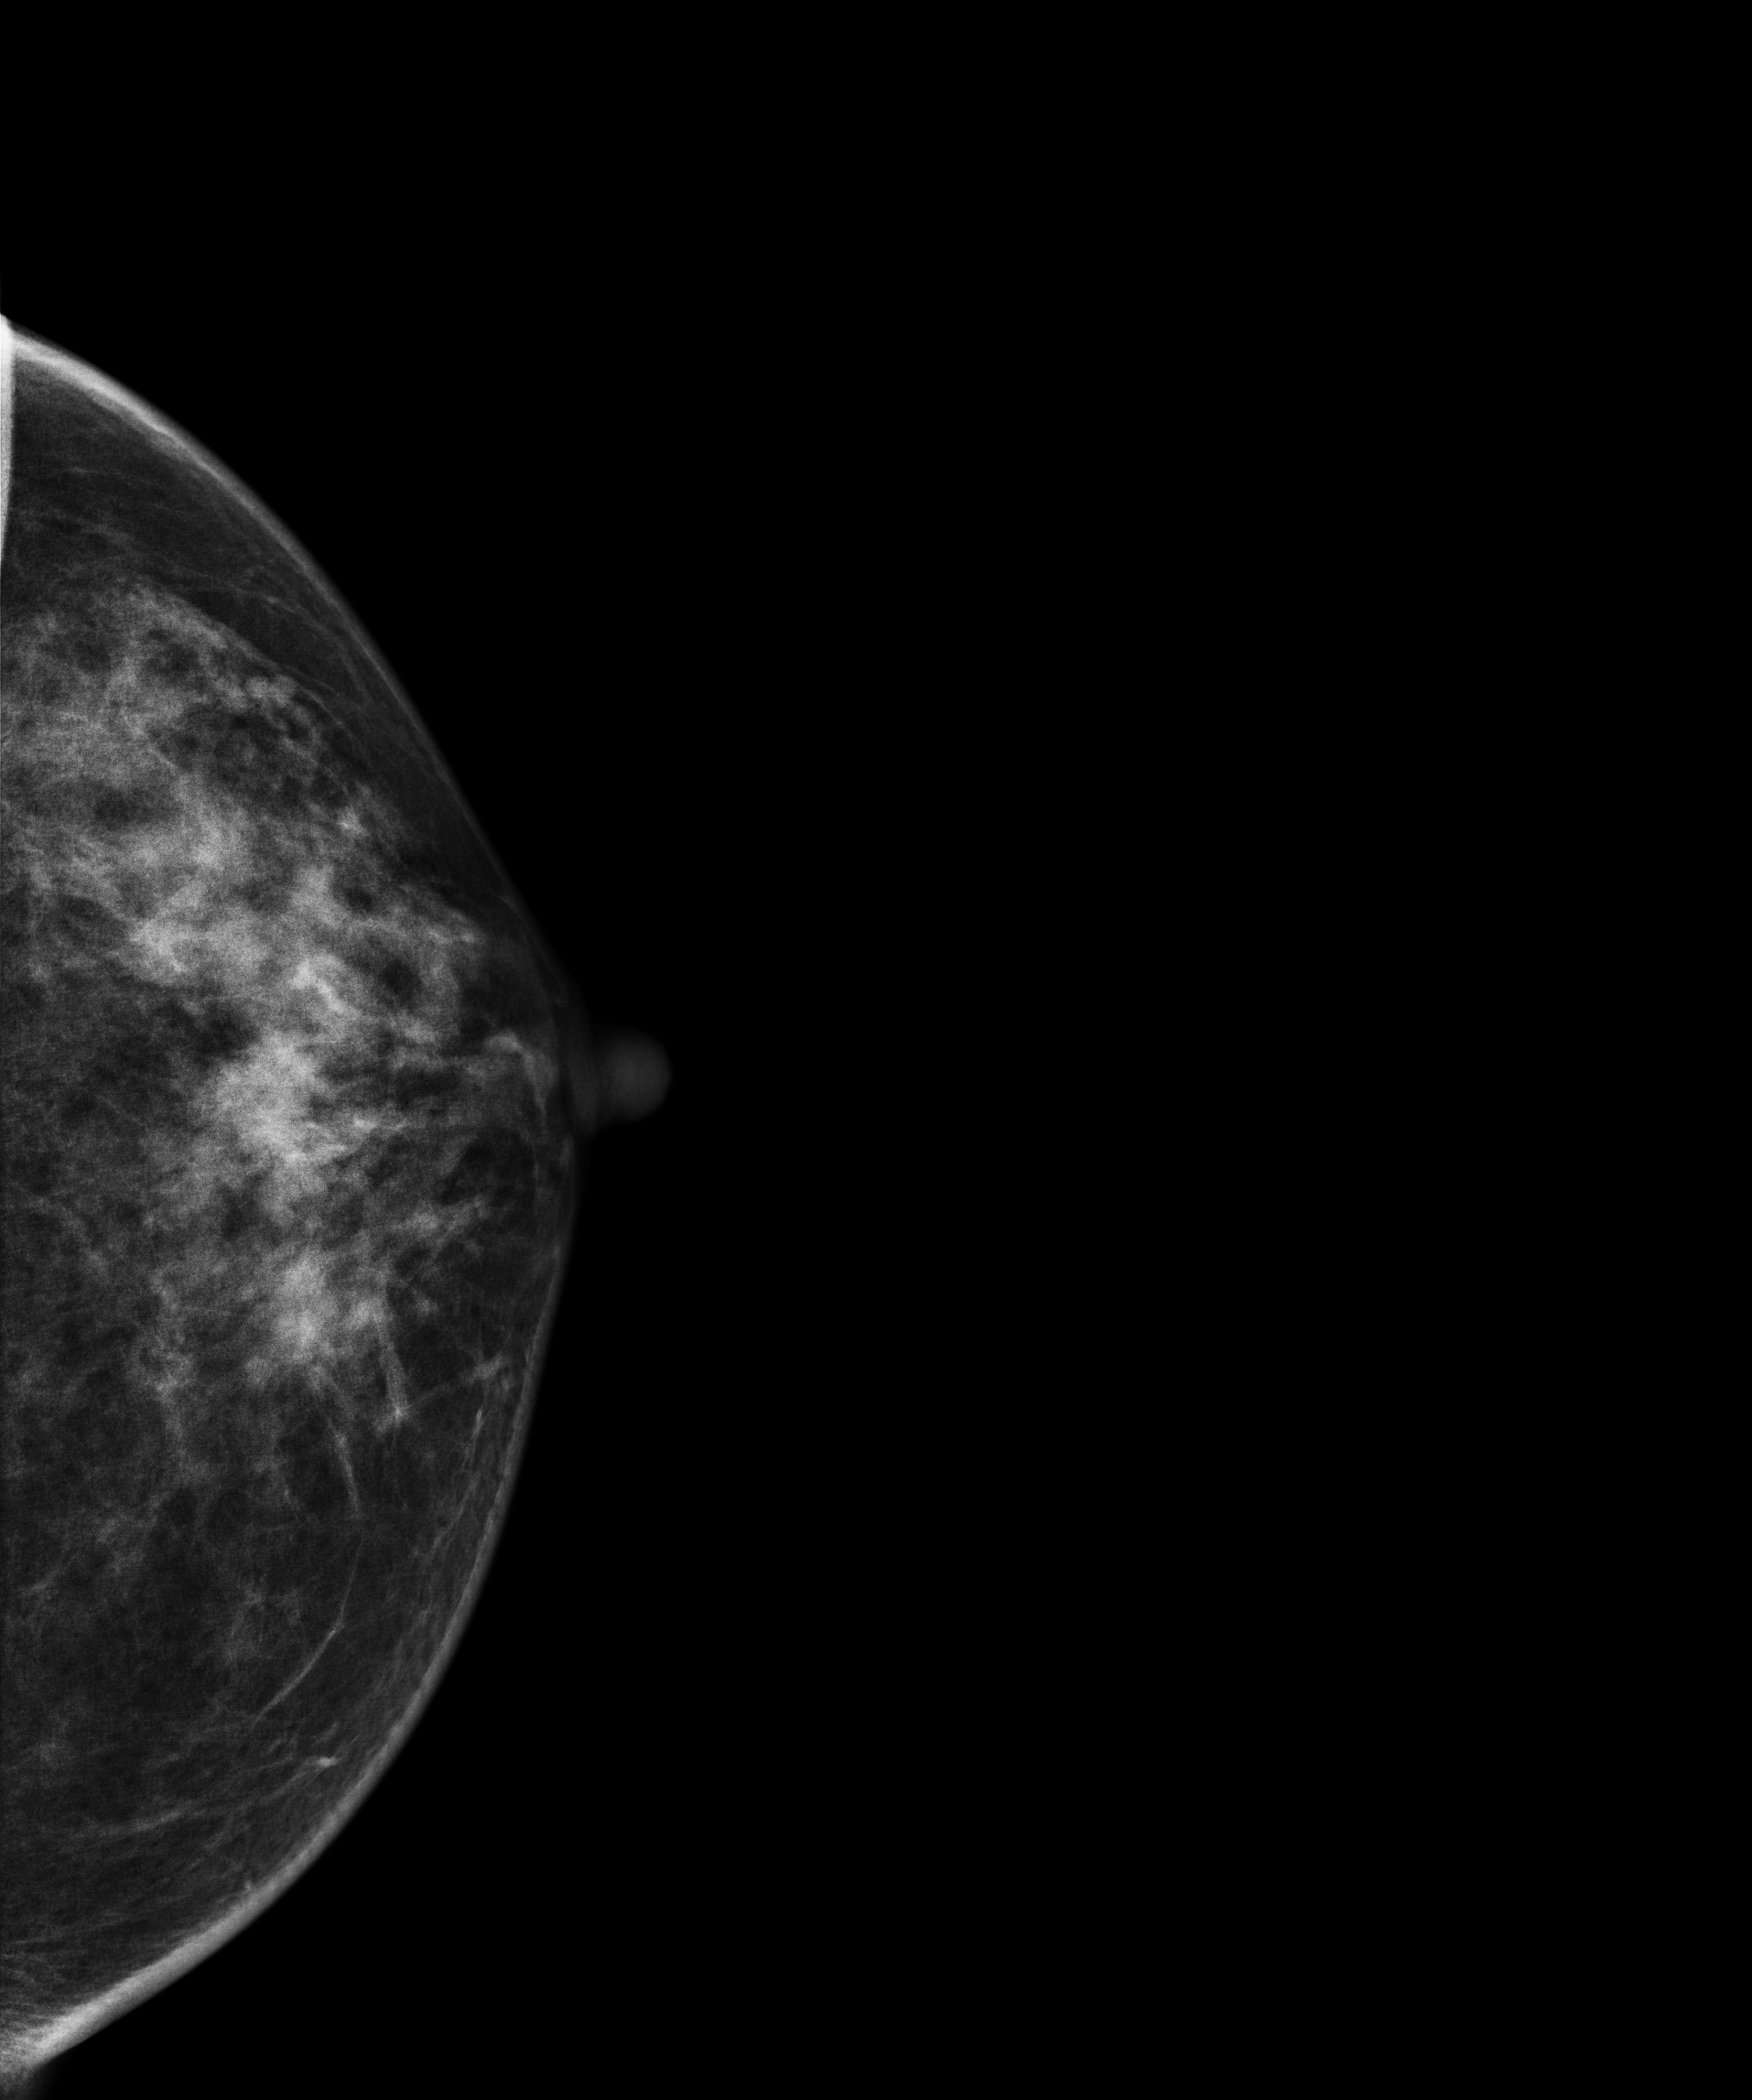
Digital mammography. Left breast, CC projection. 35 y/o patient.
This breast has a mass, biopsy-confirmed malignant.